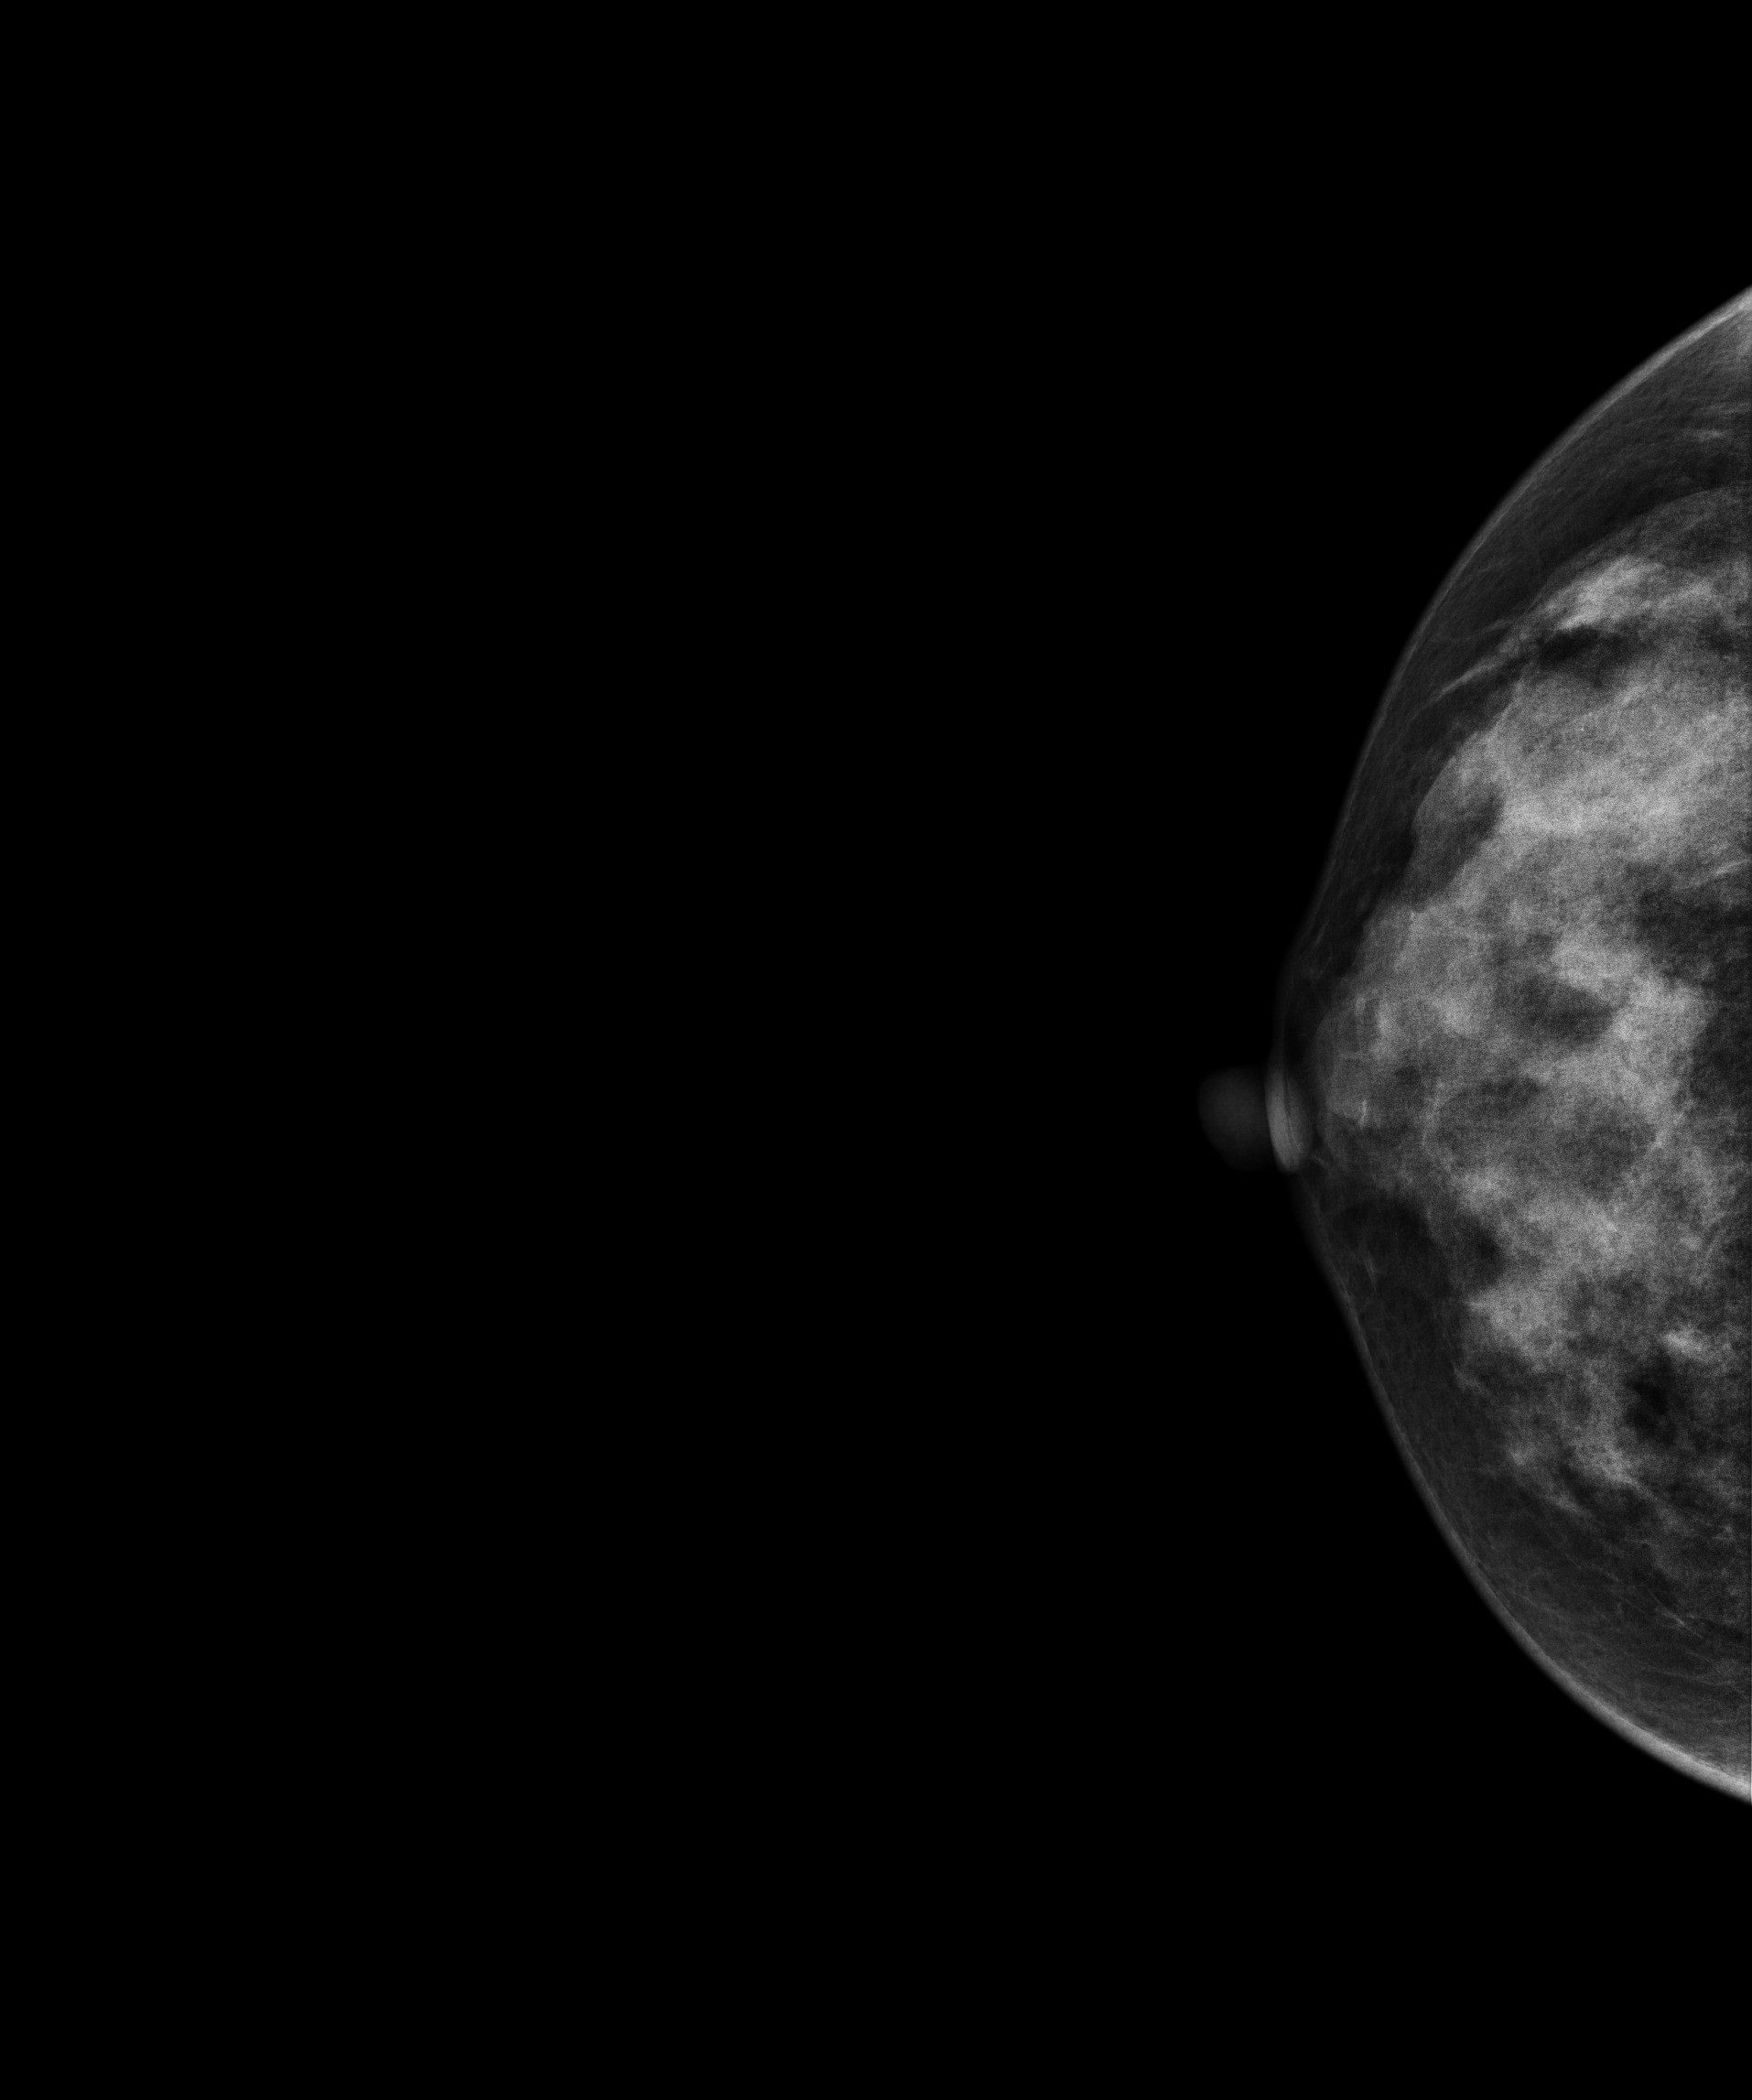
Mammogram, right breast, CC view. Patient age 37.
Contralateral breast — no documented abnormality on this side.